Digital mammography. Left breast, CC projection. Patient age 49.
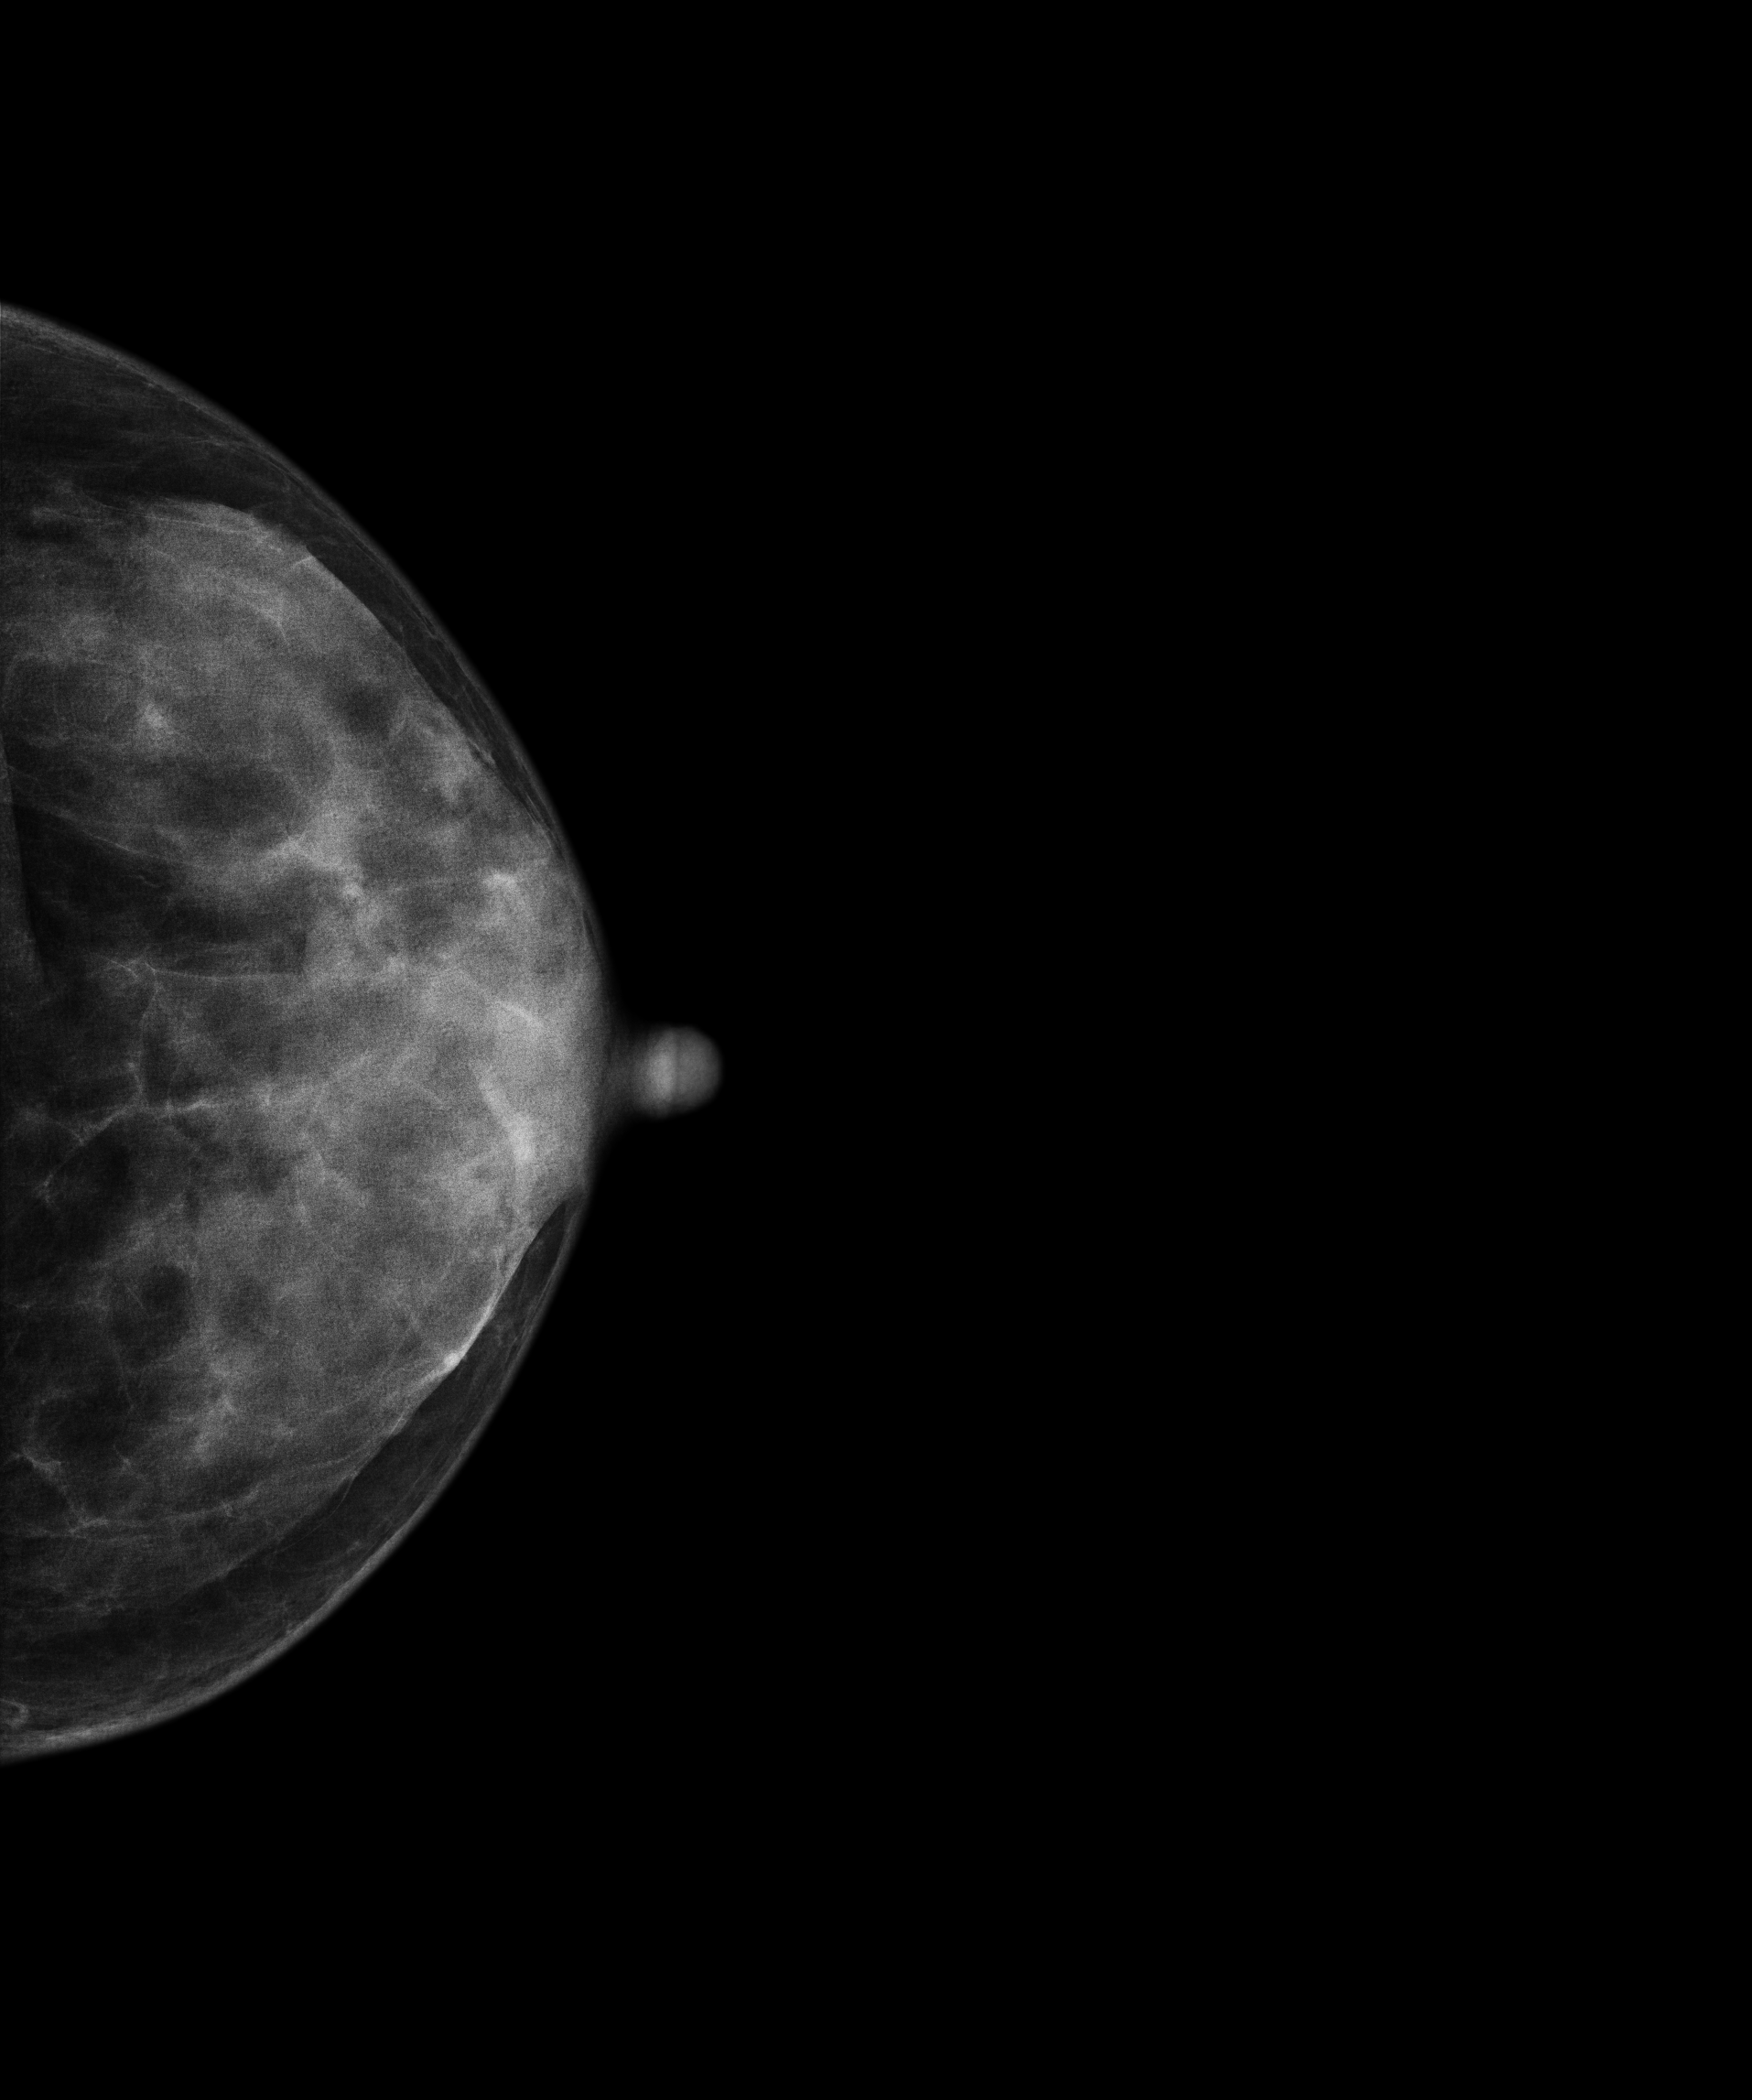
Contralateral breast — no documented abnormality on this side.